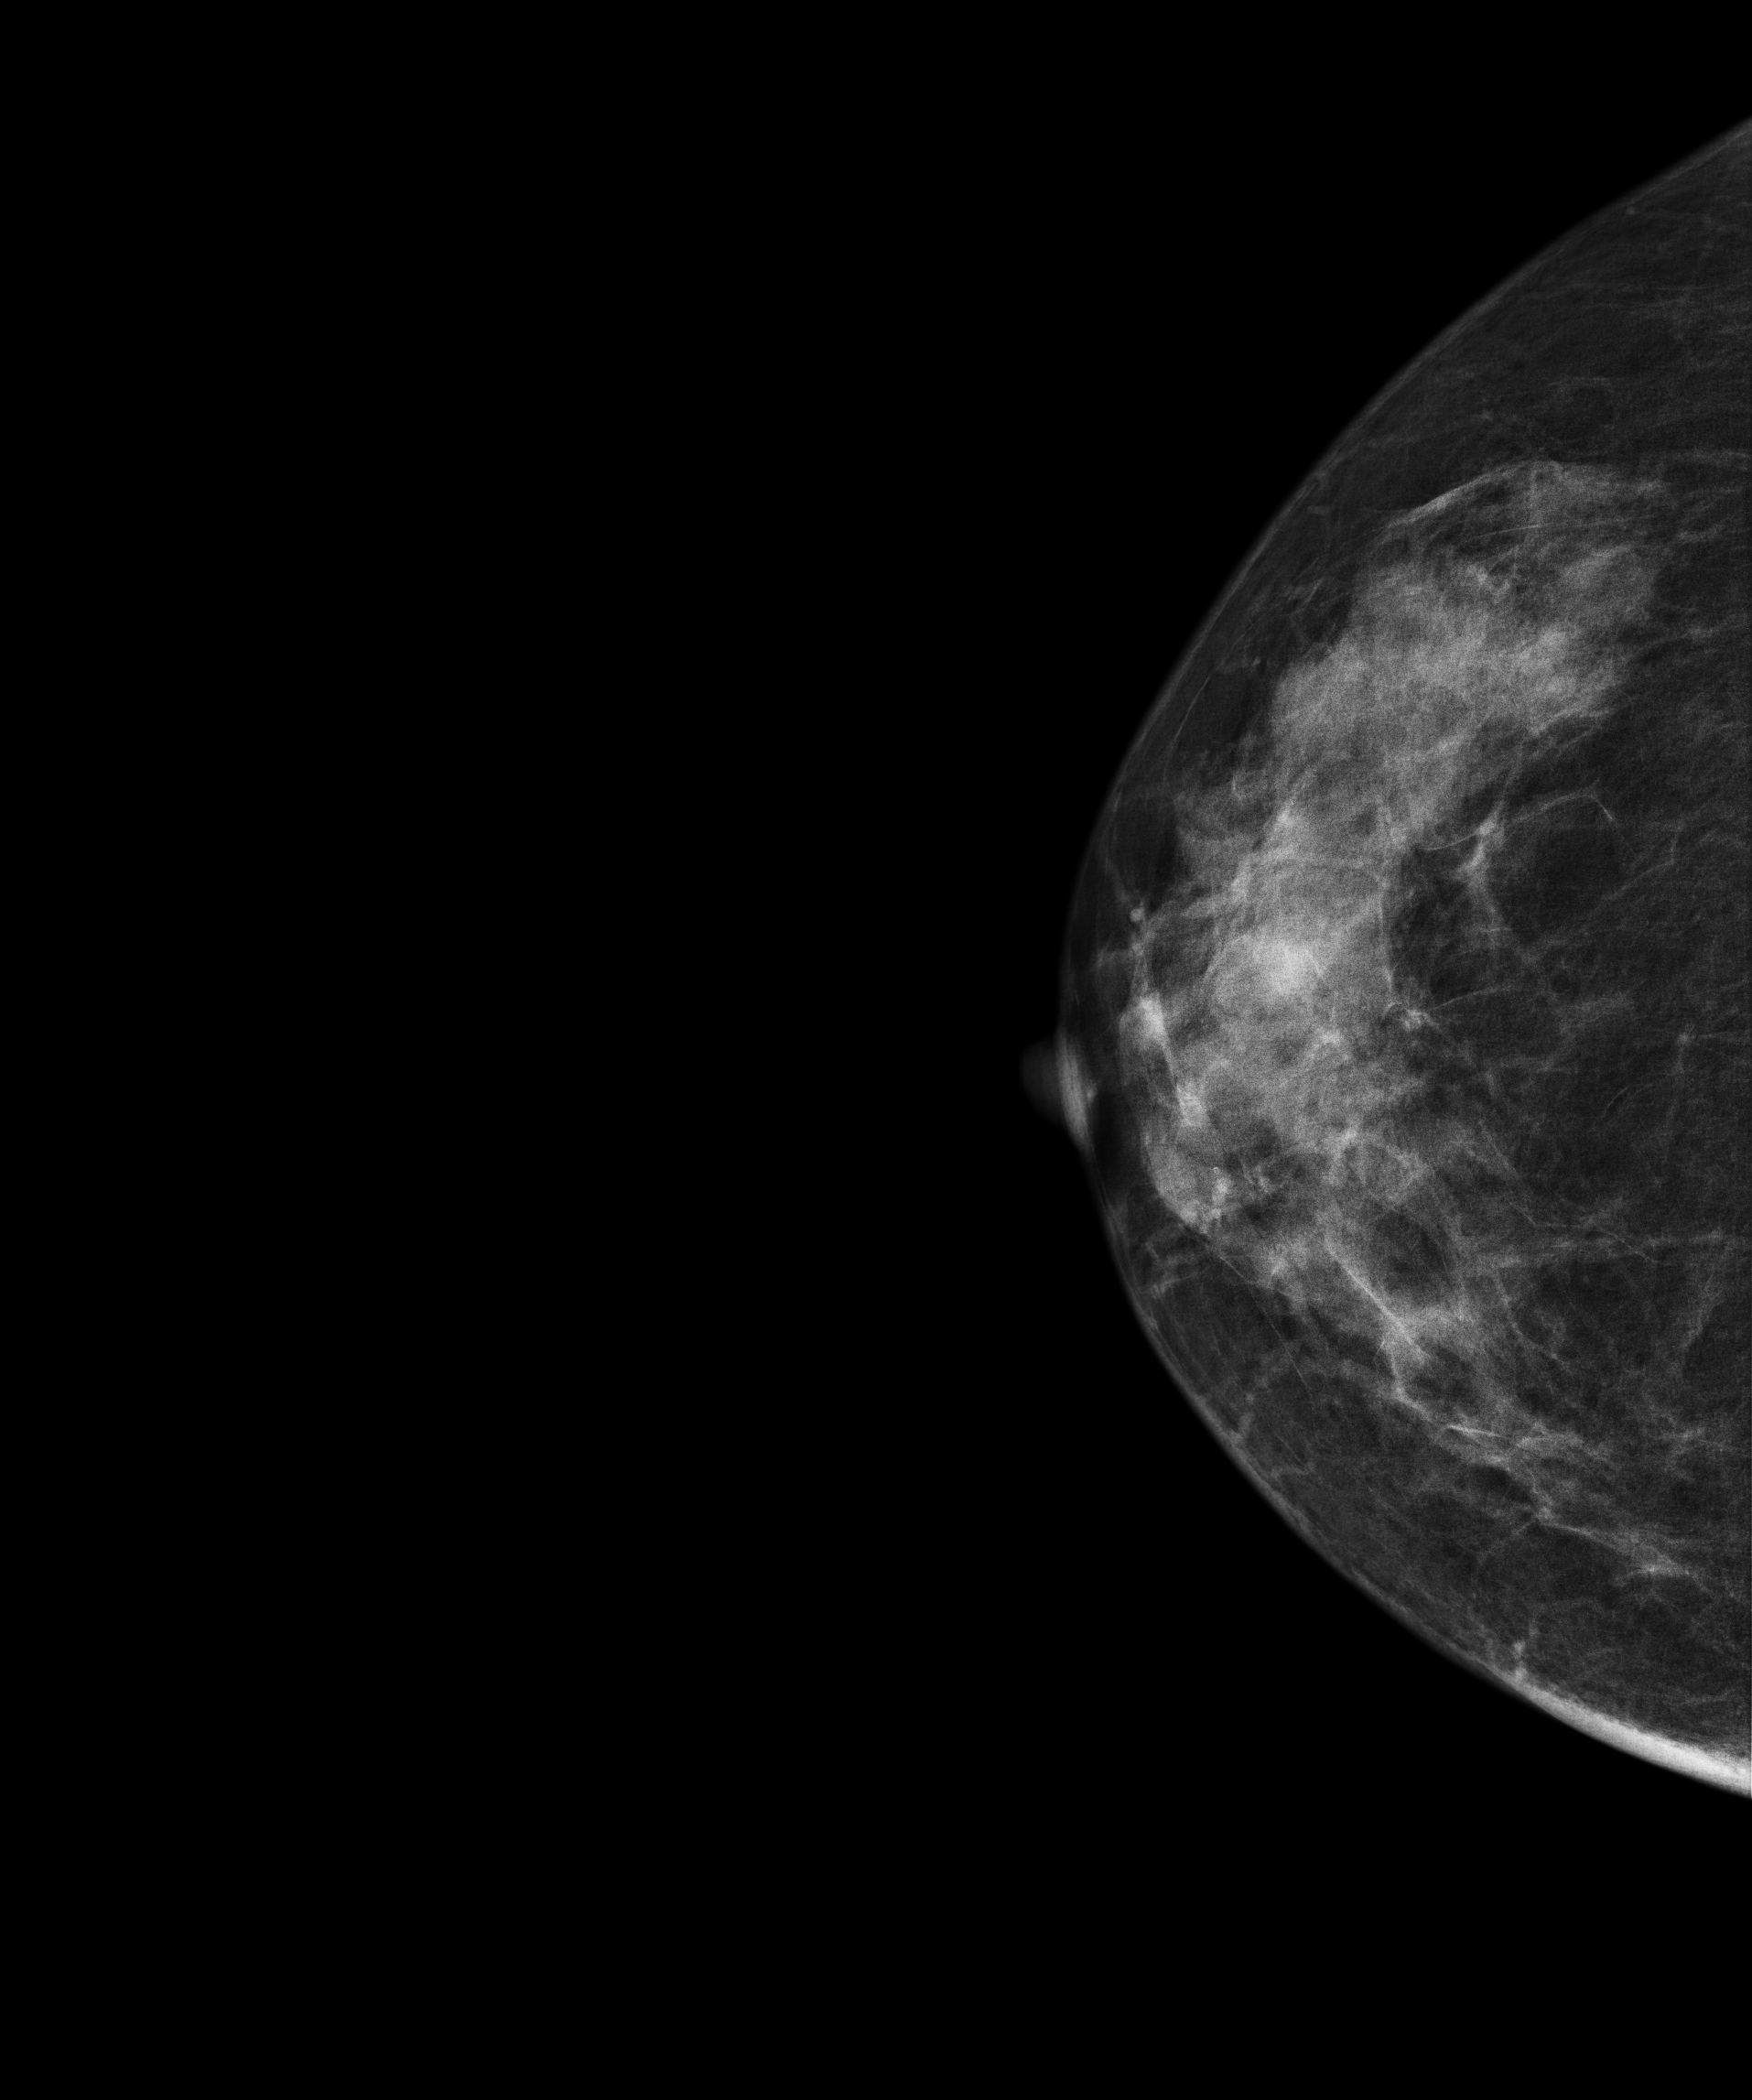
Cranio-caudal mammogram of the right breast. 55 y/o patient.
Contralateral breast — no documented abnormality on this side.